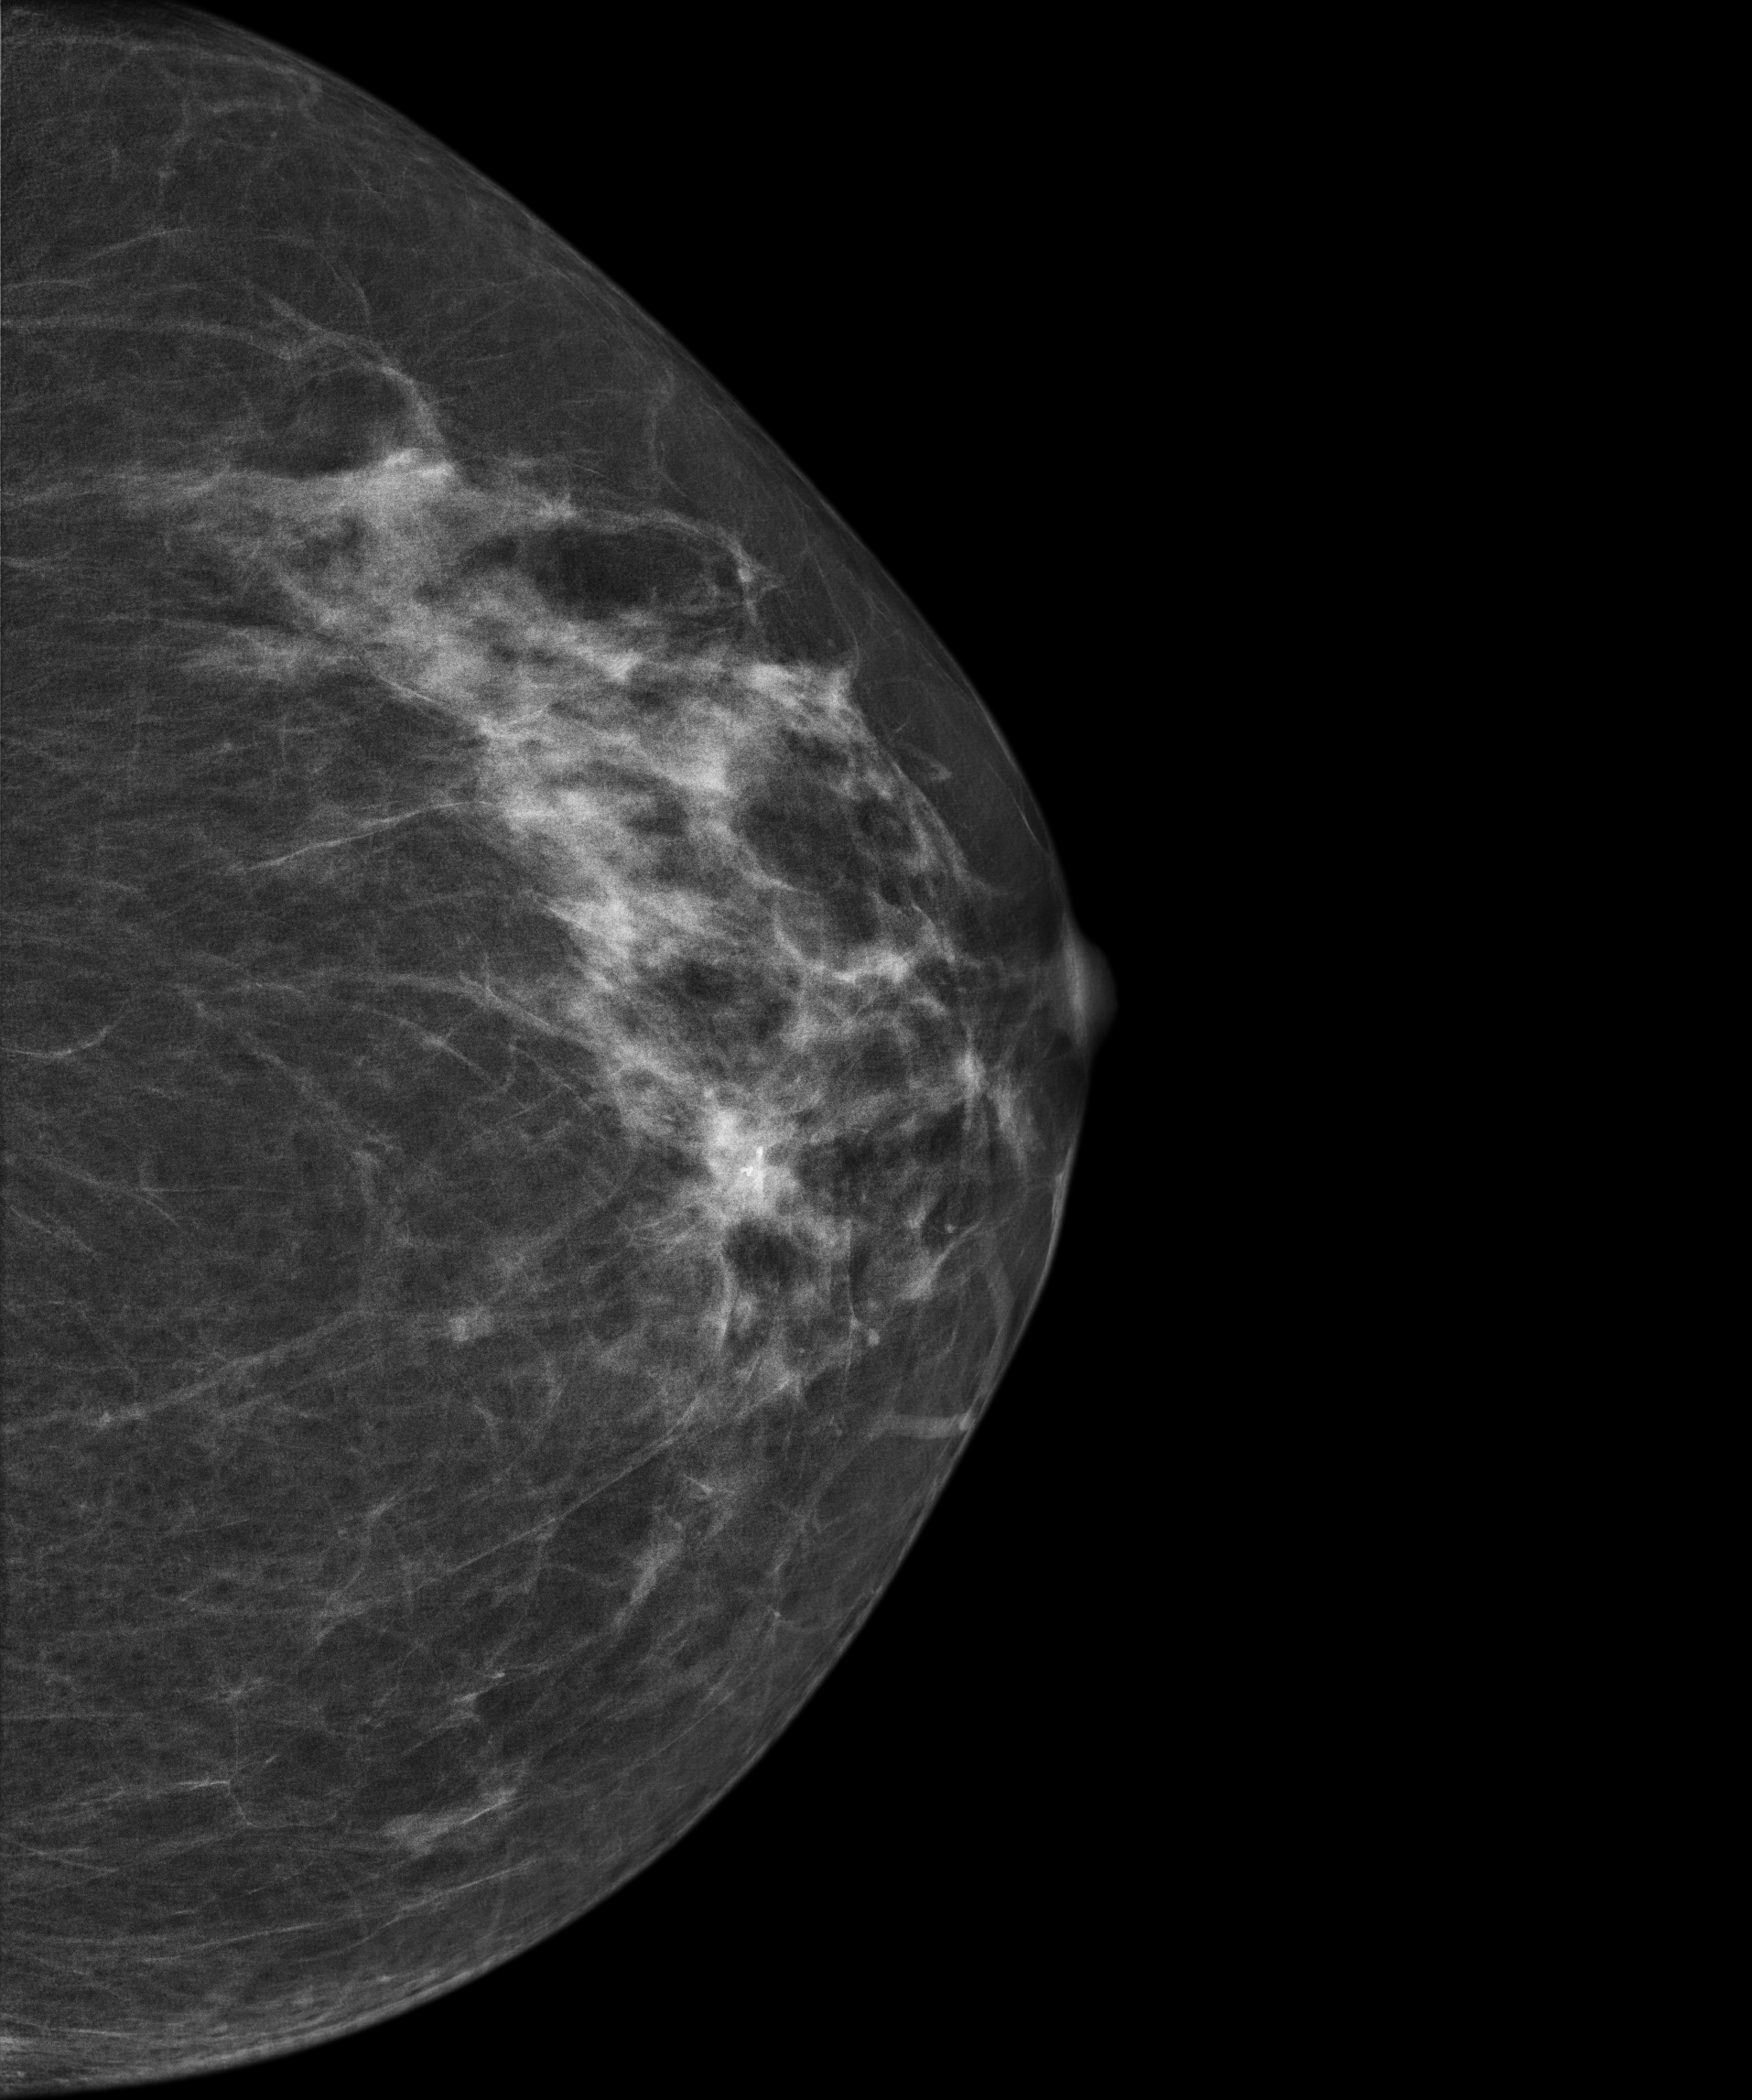
CC mammogram of the left breast. 61-year-old patient.
Contralateral breast — no documented abnormality on this side.